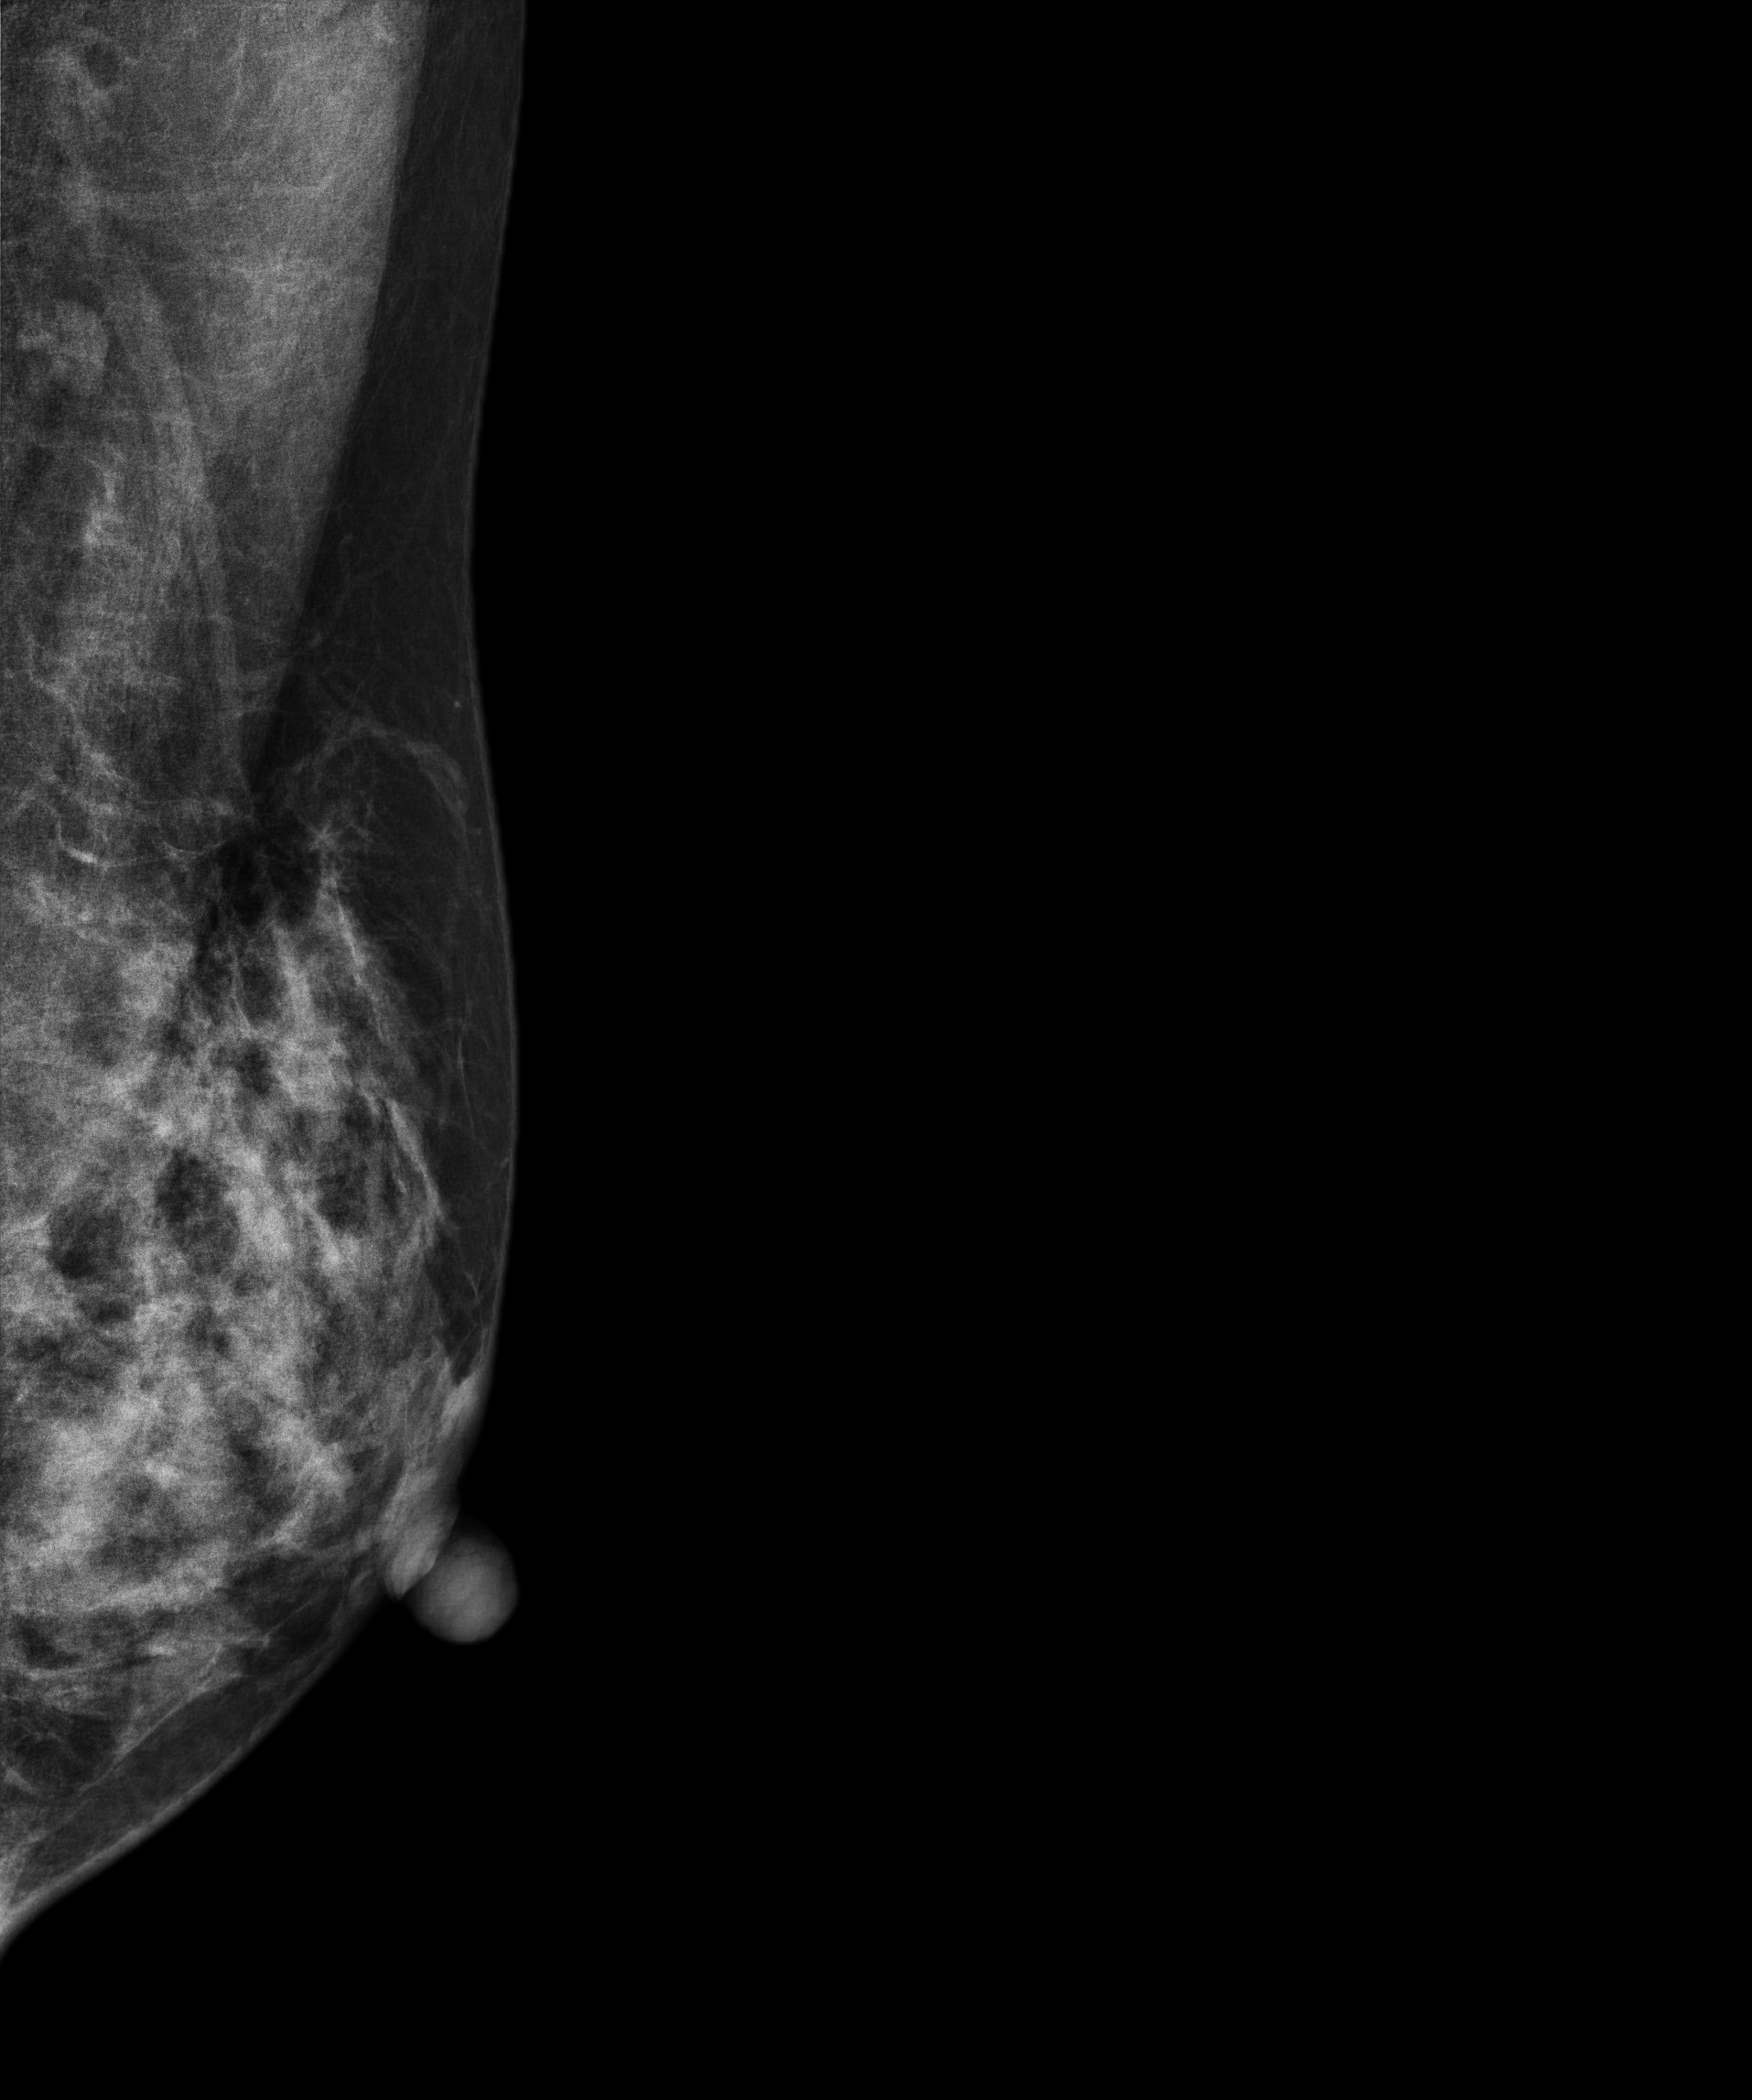
Digital mammography. Left breast, medio-lateral oblique projection. Patient age 39.
Contralateral breast — no documented abnormality on this side.